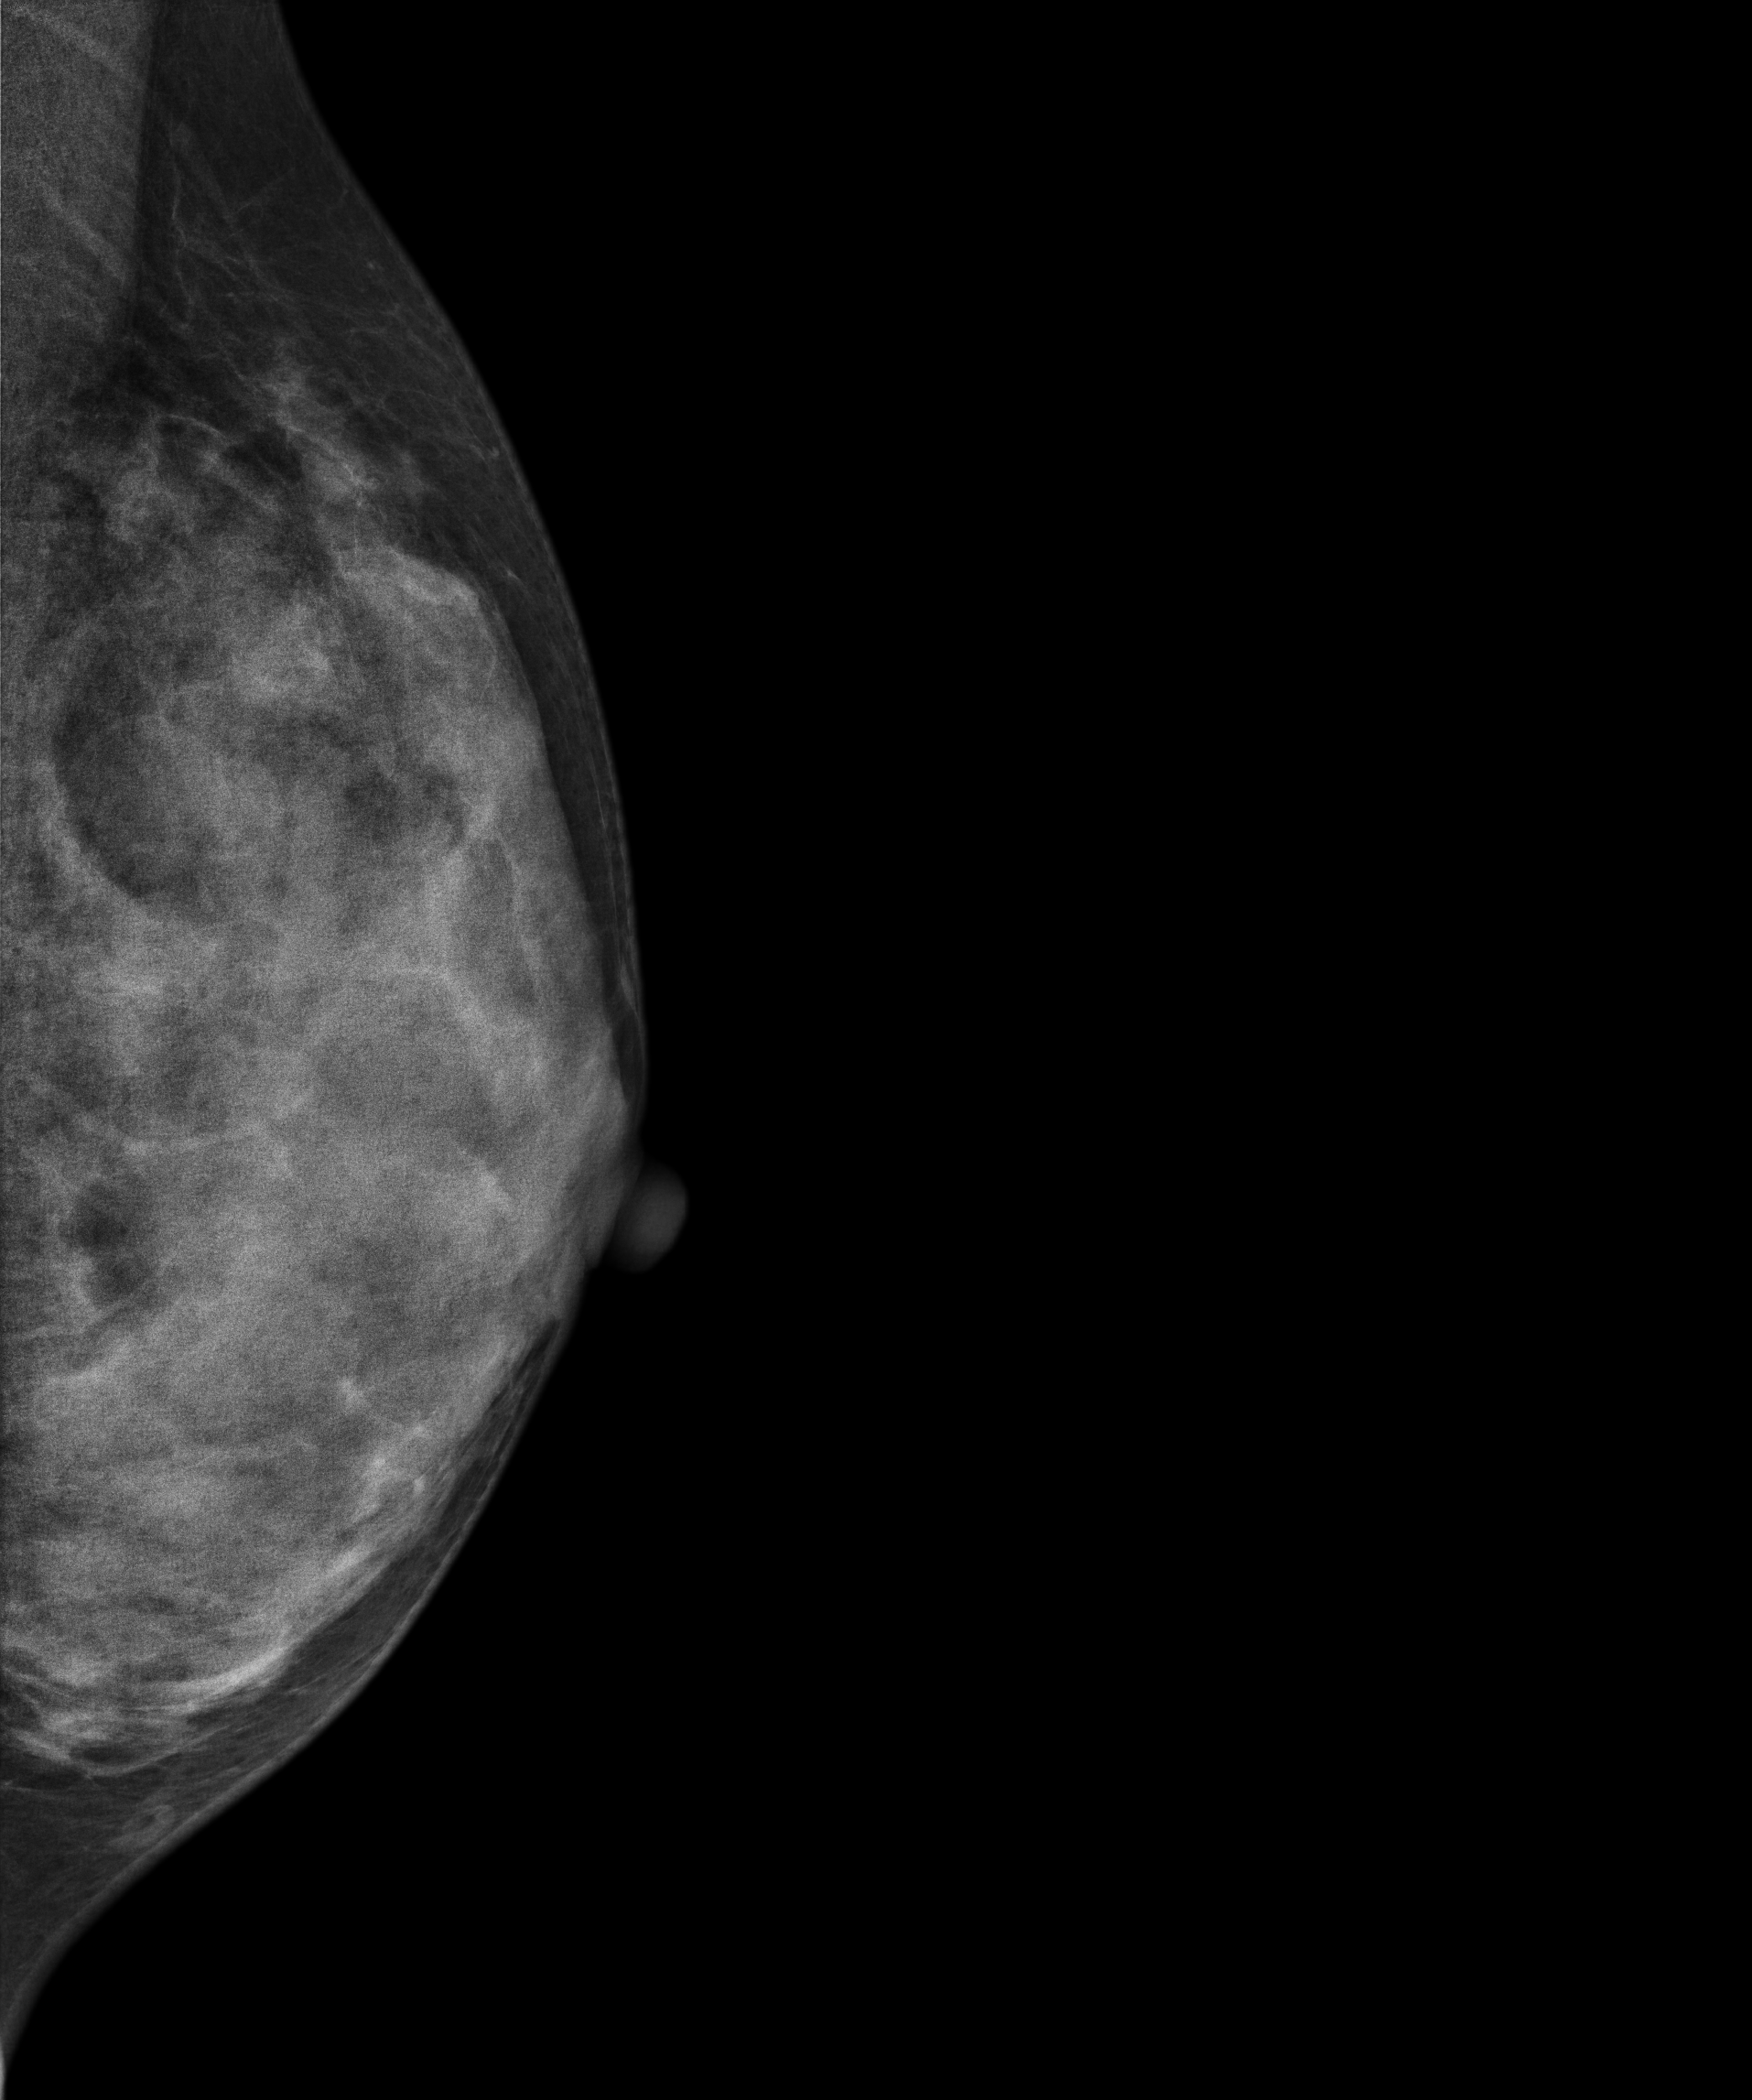
Left-breast mammogram, MLO. 33 y/o patient.
Contralateral breast — no documented abnormality on this side.